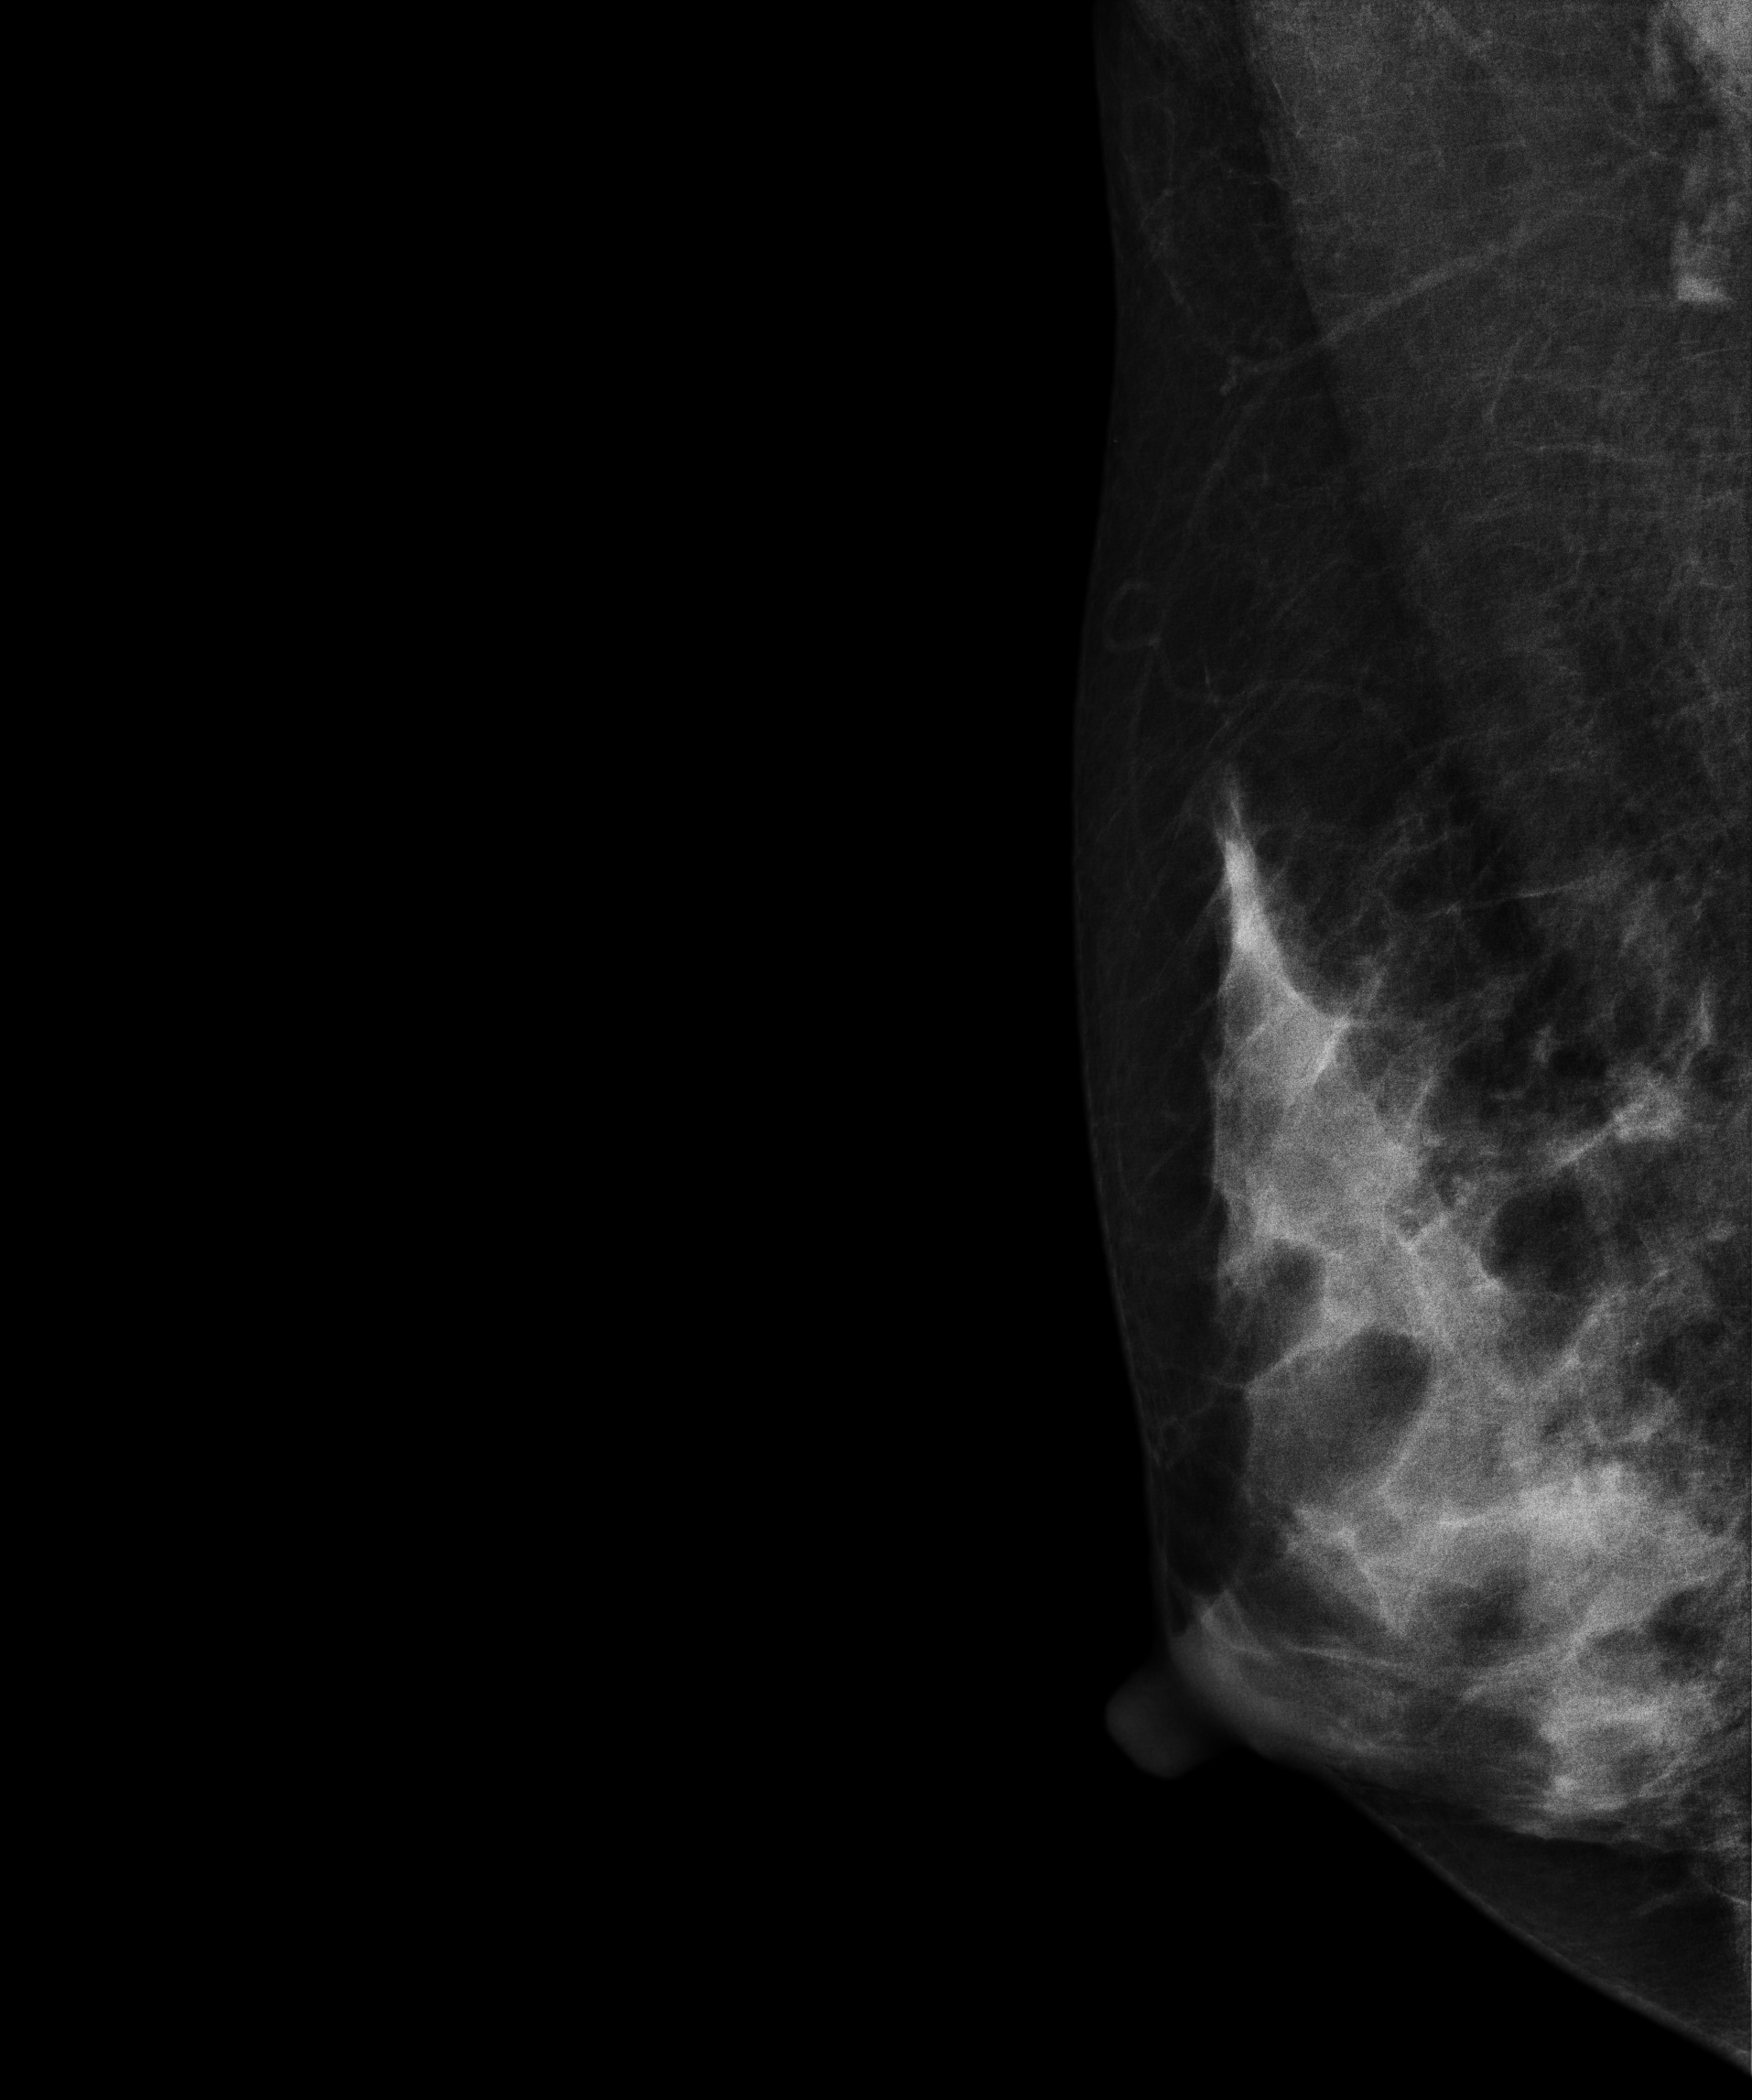
Right-breast mammogram, MLO. Patient age 34.
Contralateral breast — no documented abnormality on this side.